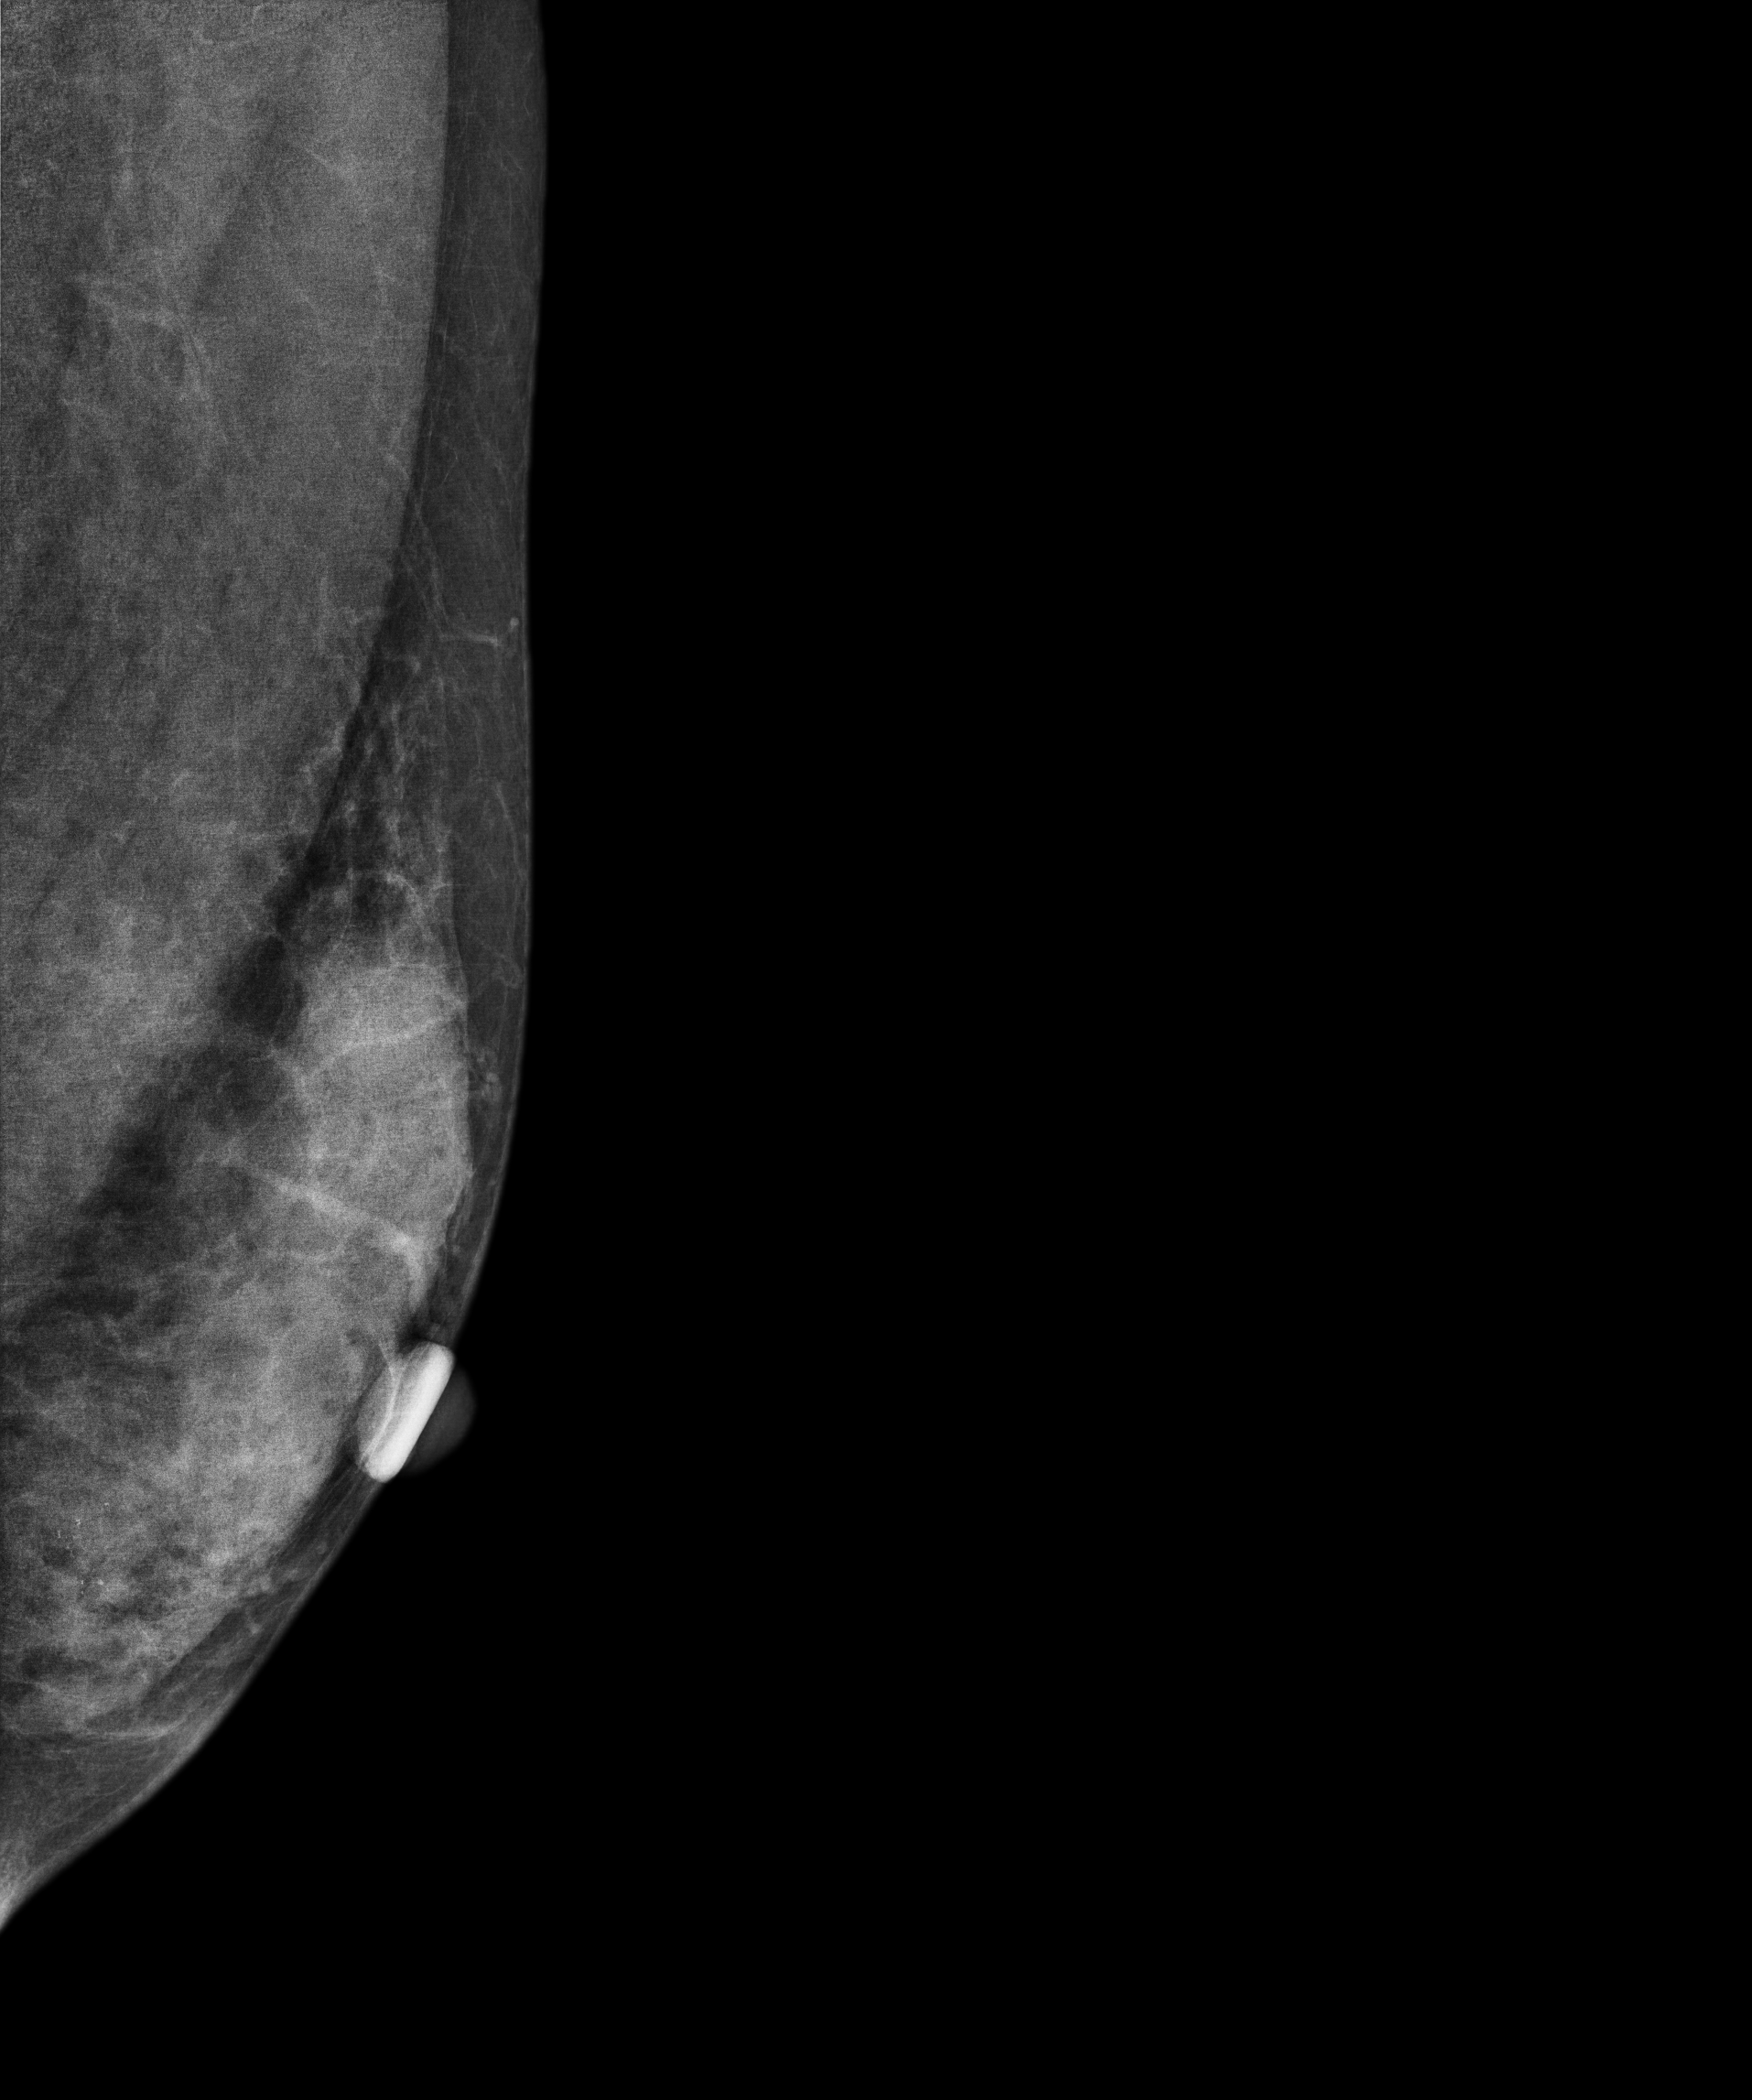
Mammogram, left breast, MLO view. 34 y/o patient.
This breast has calcifications, histologically confirmed malignant.